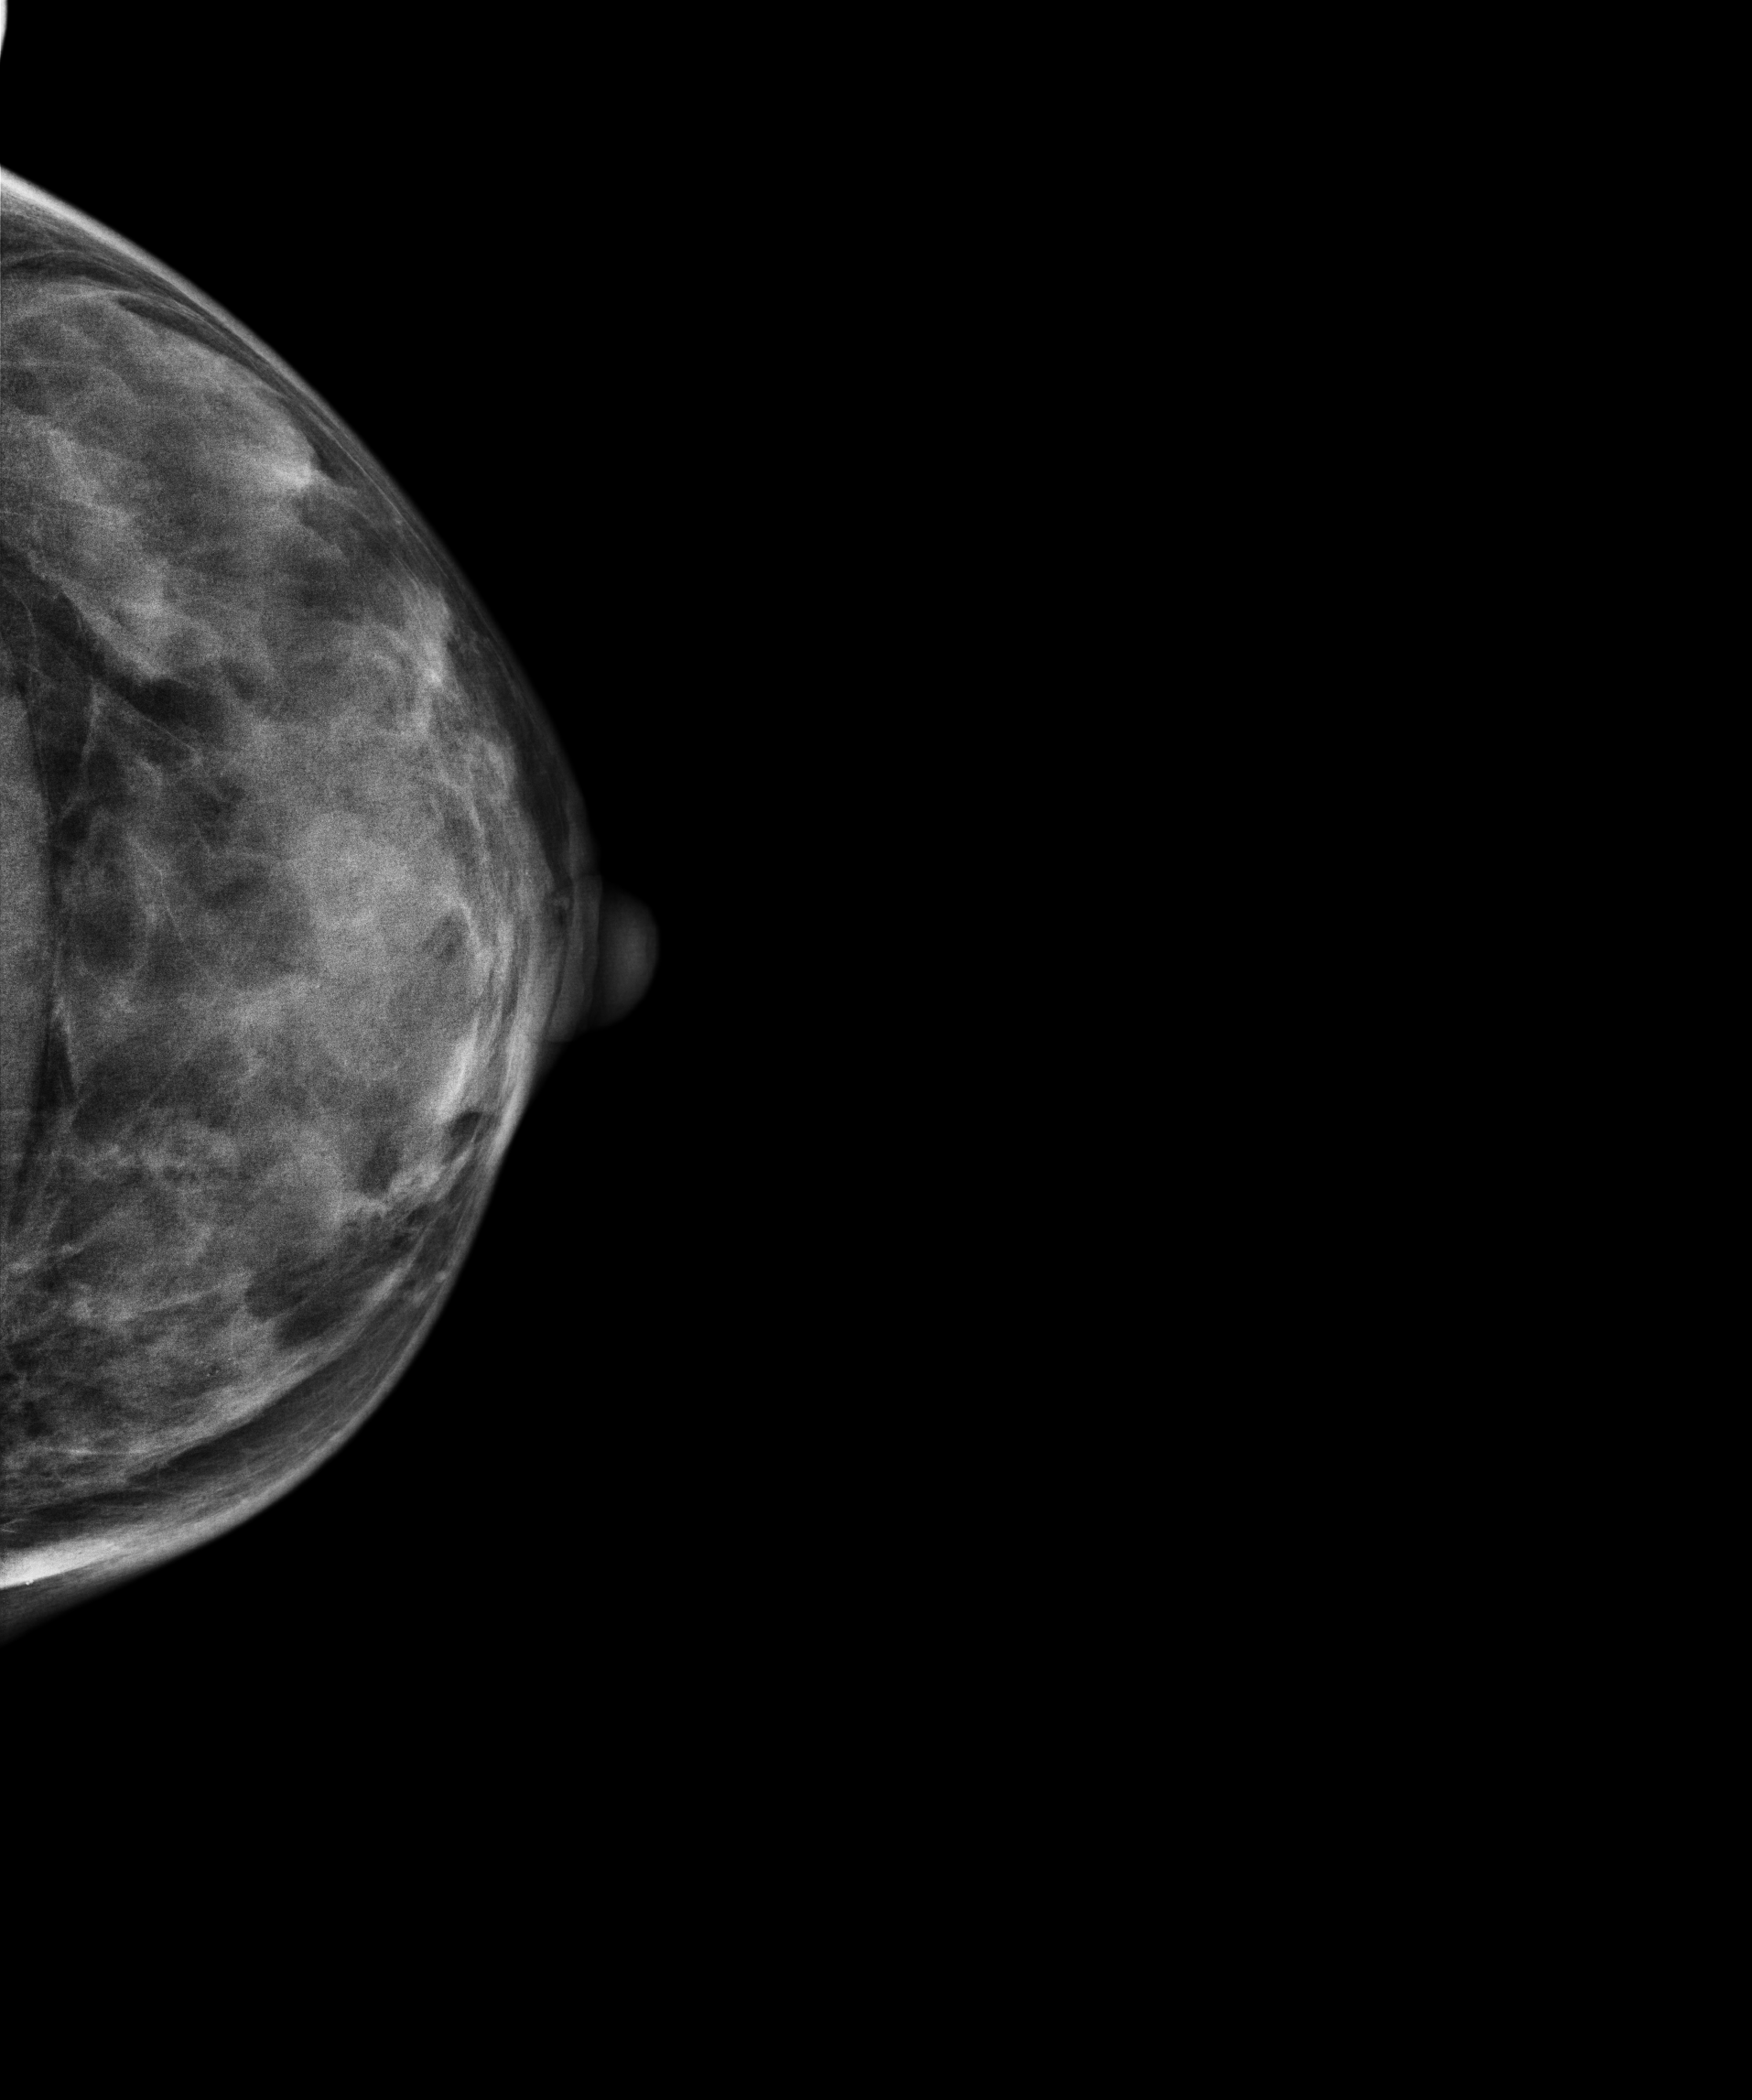
CC mammogram of the left breast. Patient age 46.
Contralateral breast — no documented abnormality on this side.